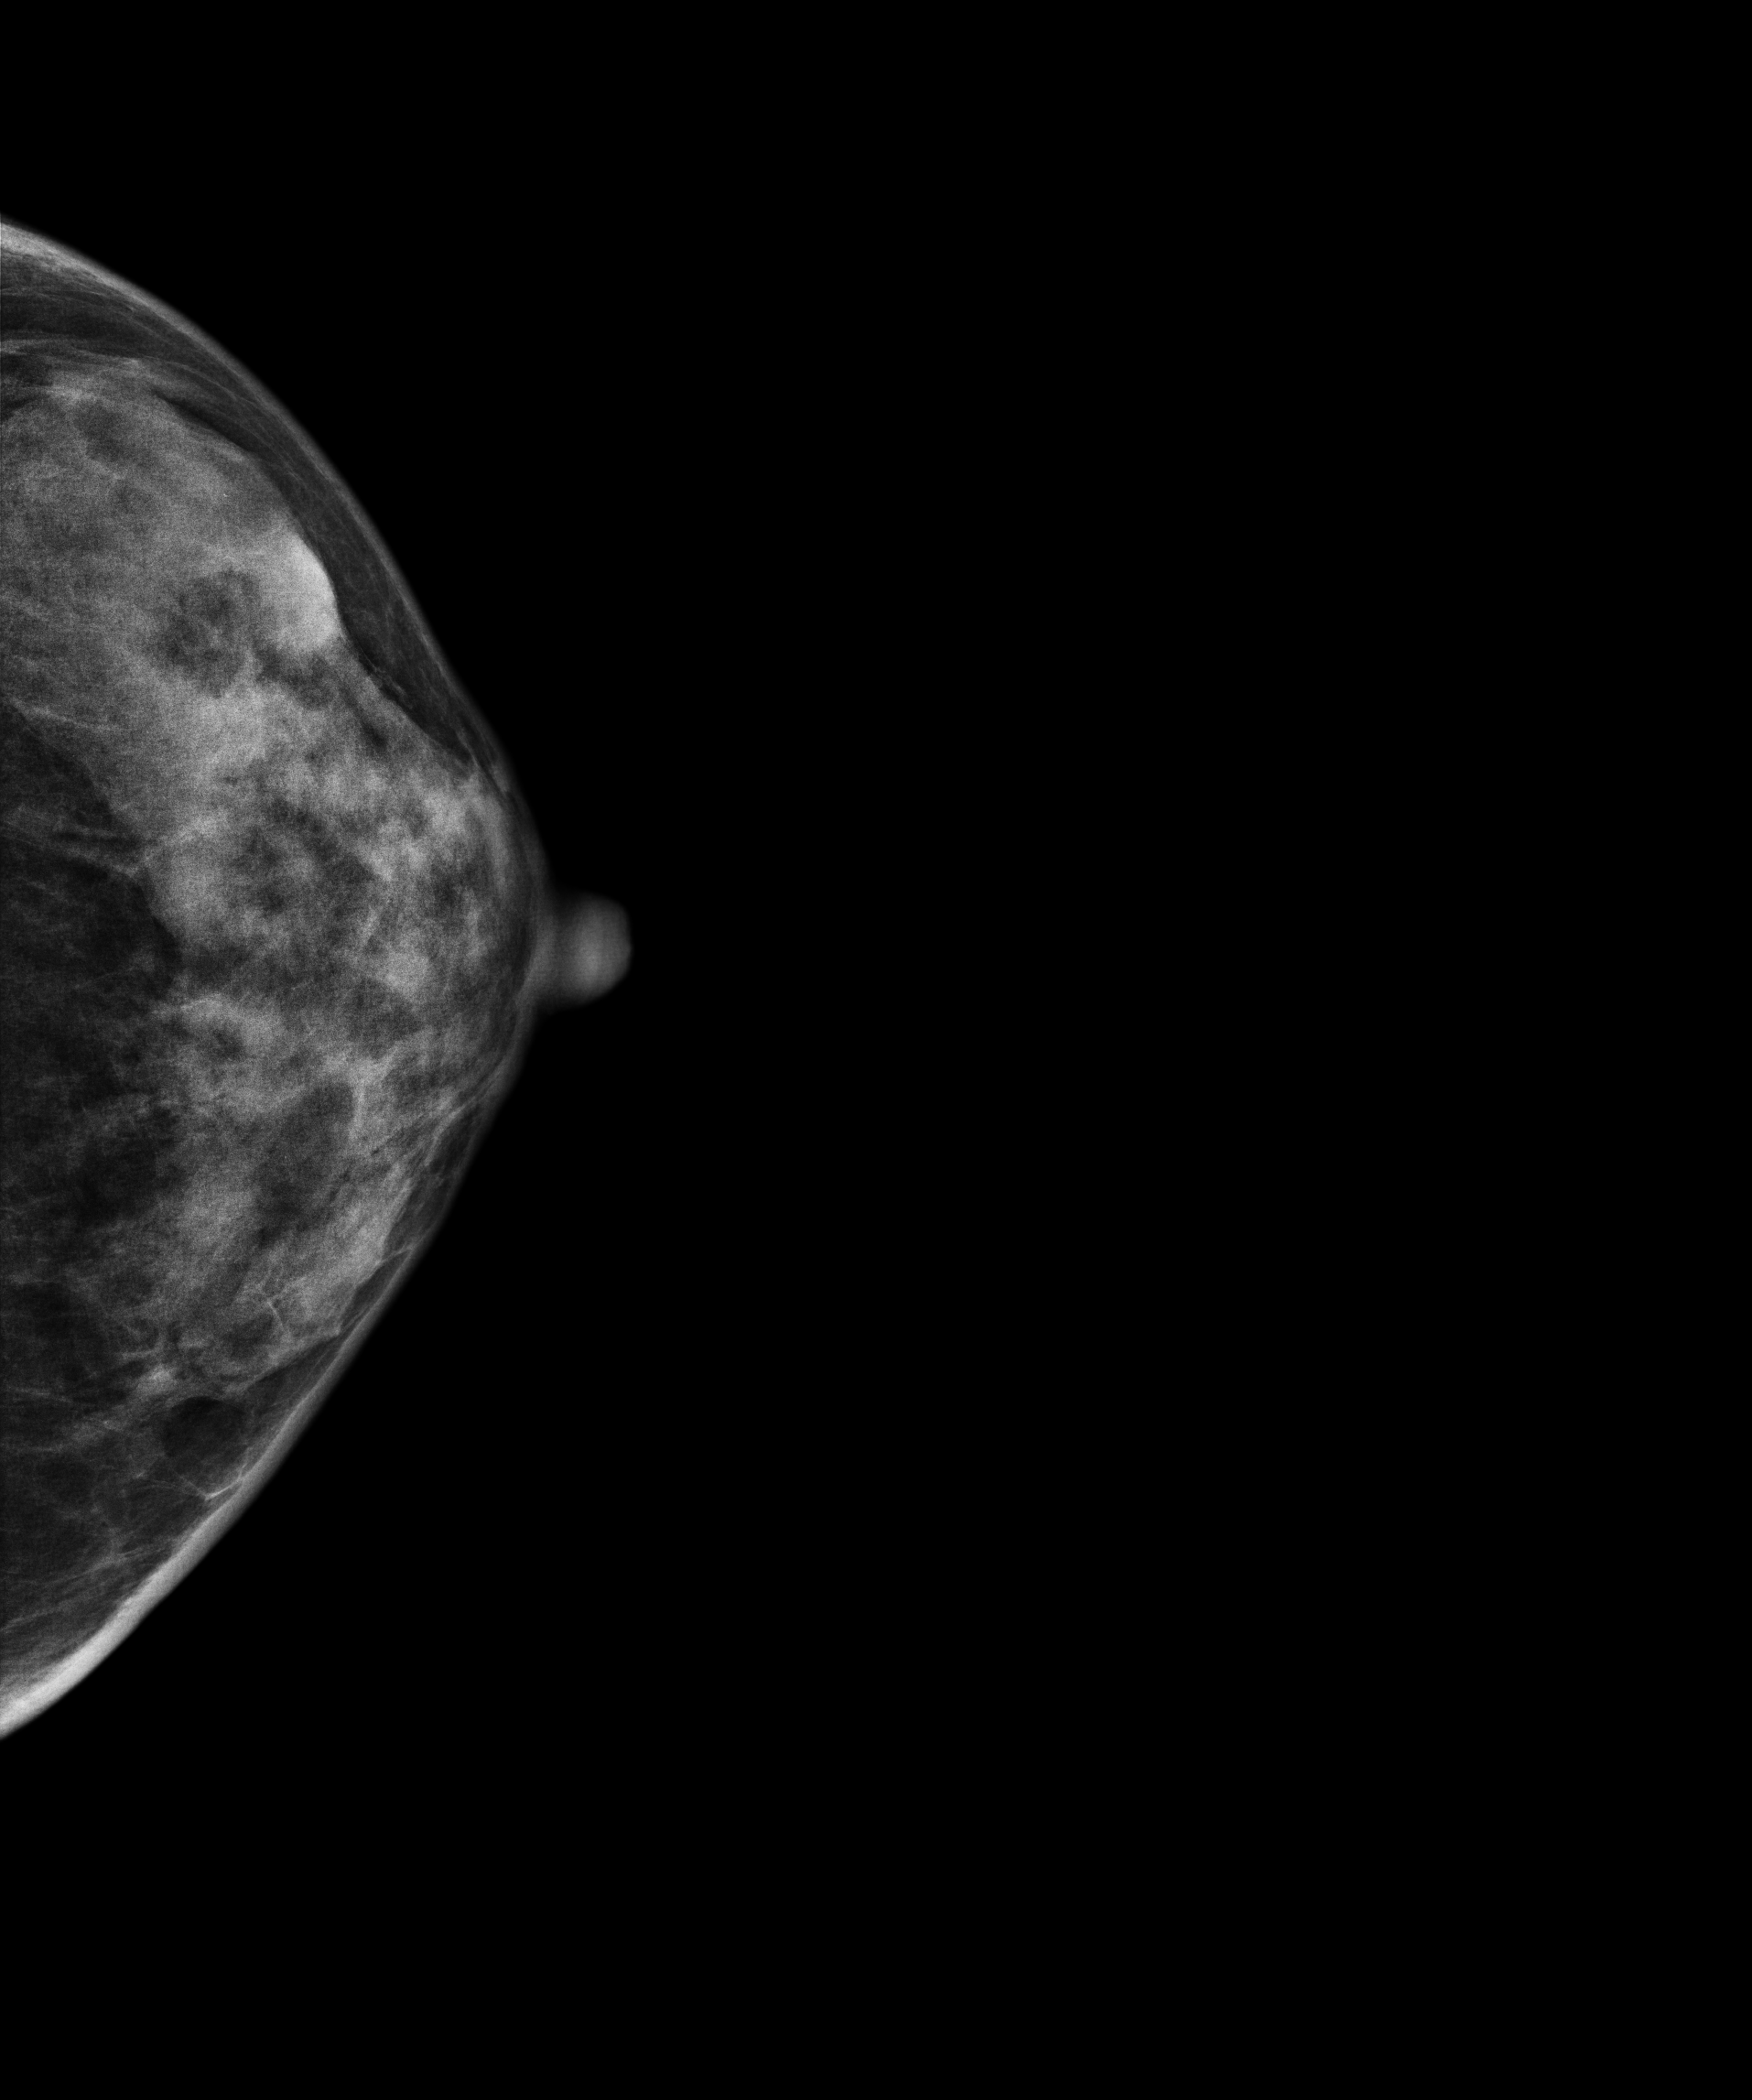
Mammogram — left cranio-caudal. 50 y/o patient.
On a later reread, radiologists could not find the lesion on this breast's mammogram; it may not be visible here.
This breast has a mass, pathology-confirmed benign.